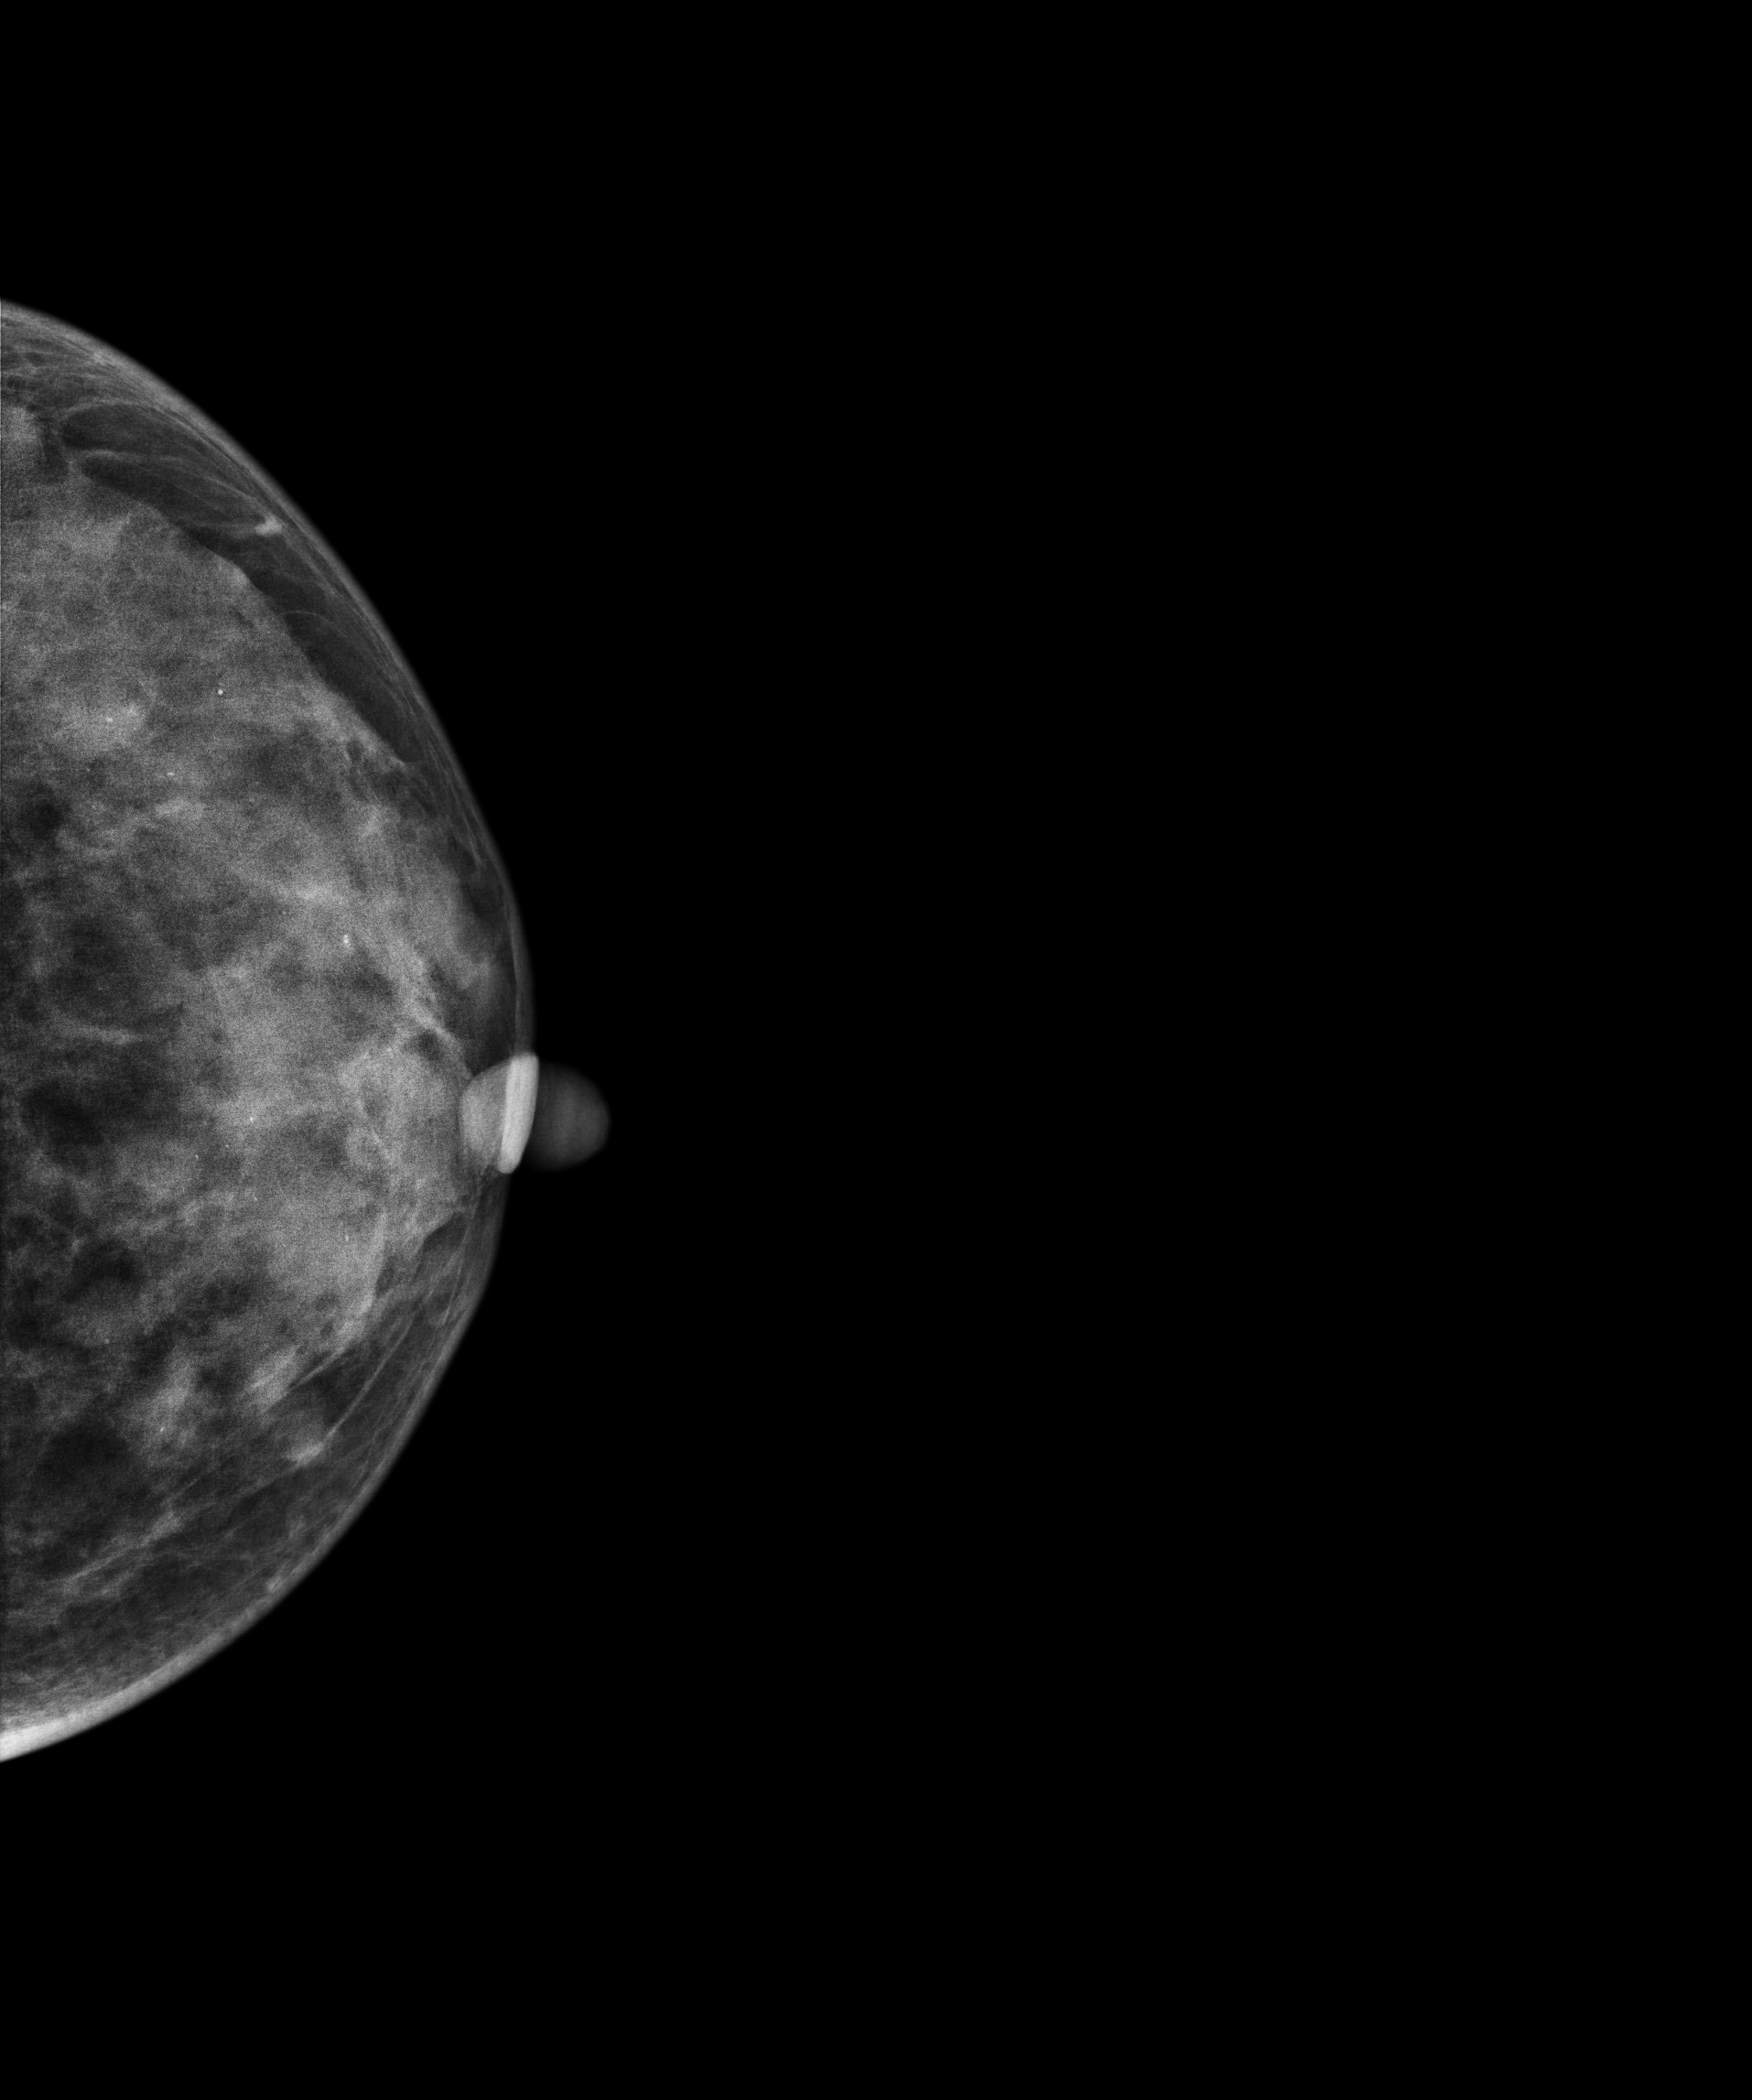
Left-breast mammogram, cranio-caudal. 44-year-old patient.
This breast has calcifications, histologically confirmed benign.